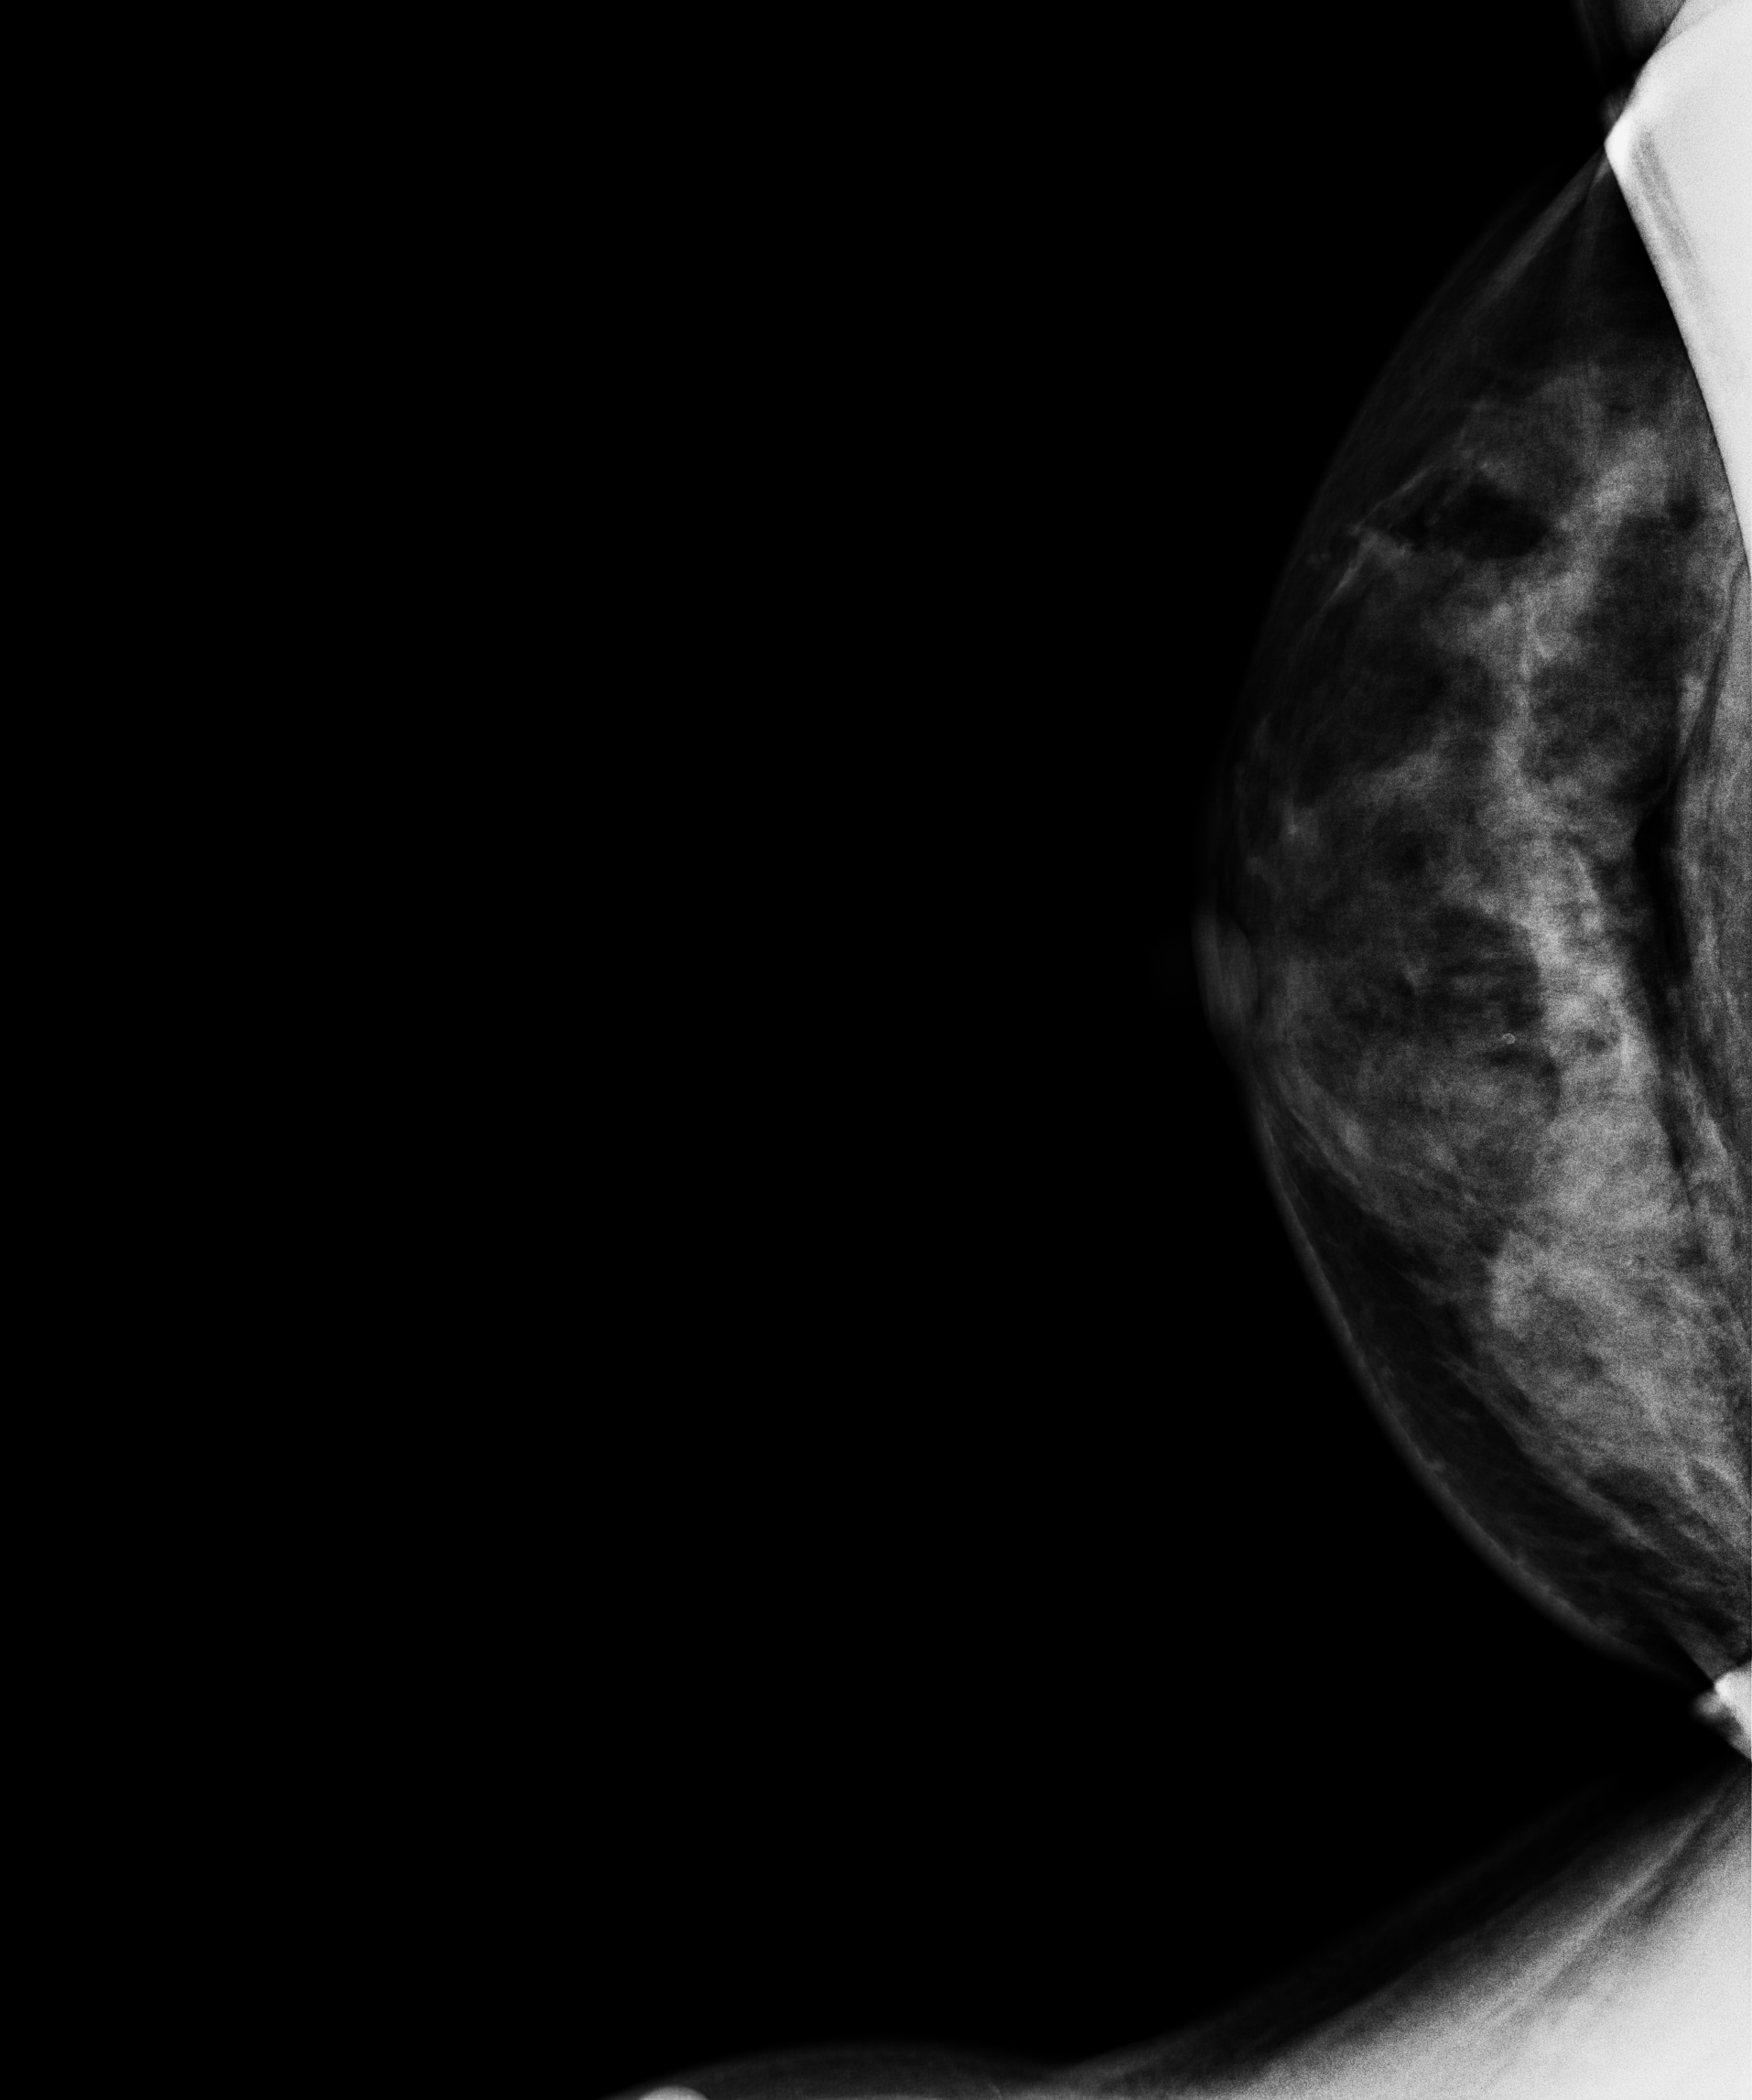
Right-breast mammogram, cranio-caudal. 48-year-old patient.
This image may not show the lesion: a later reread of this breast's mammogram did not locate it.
This breast has a mass, biopsy-proven benign.